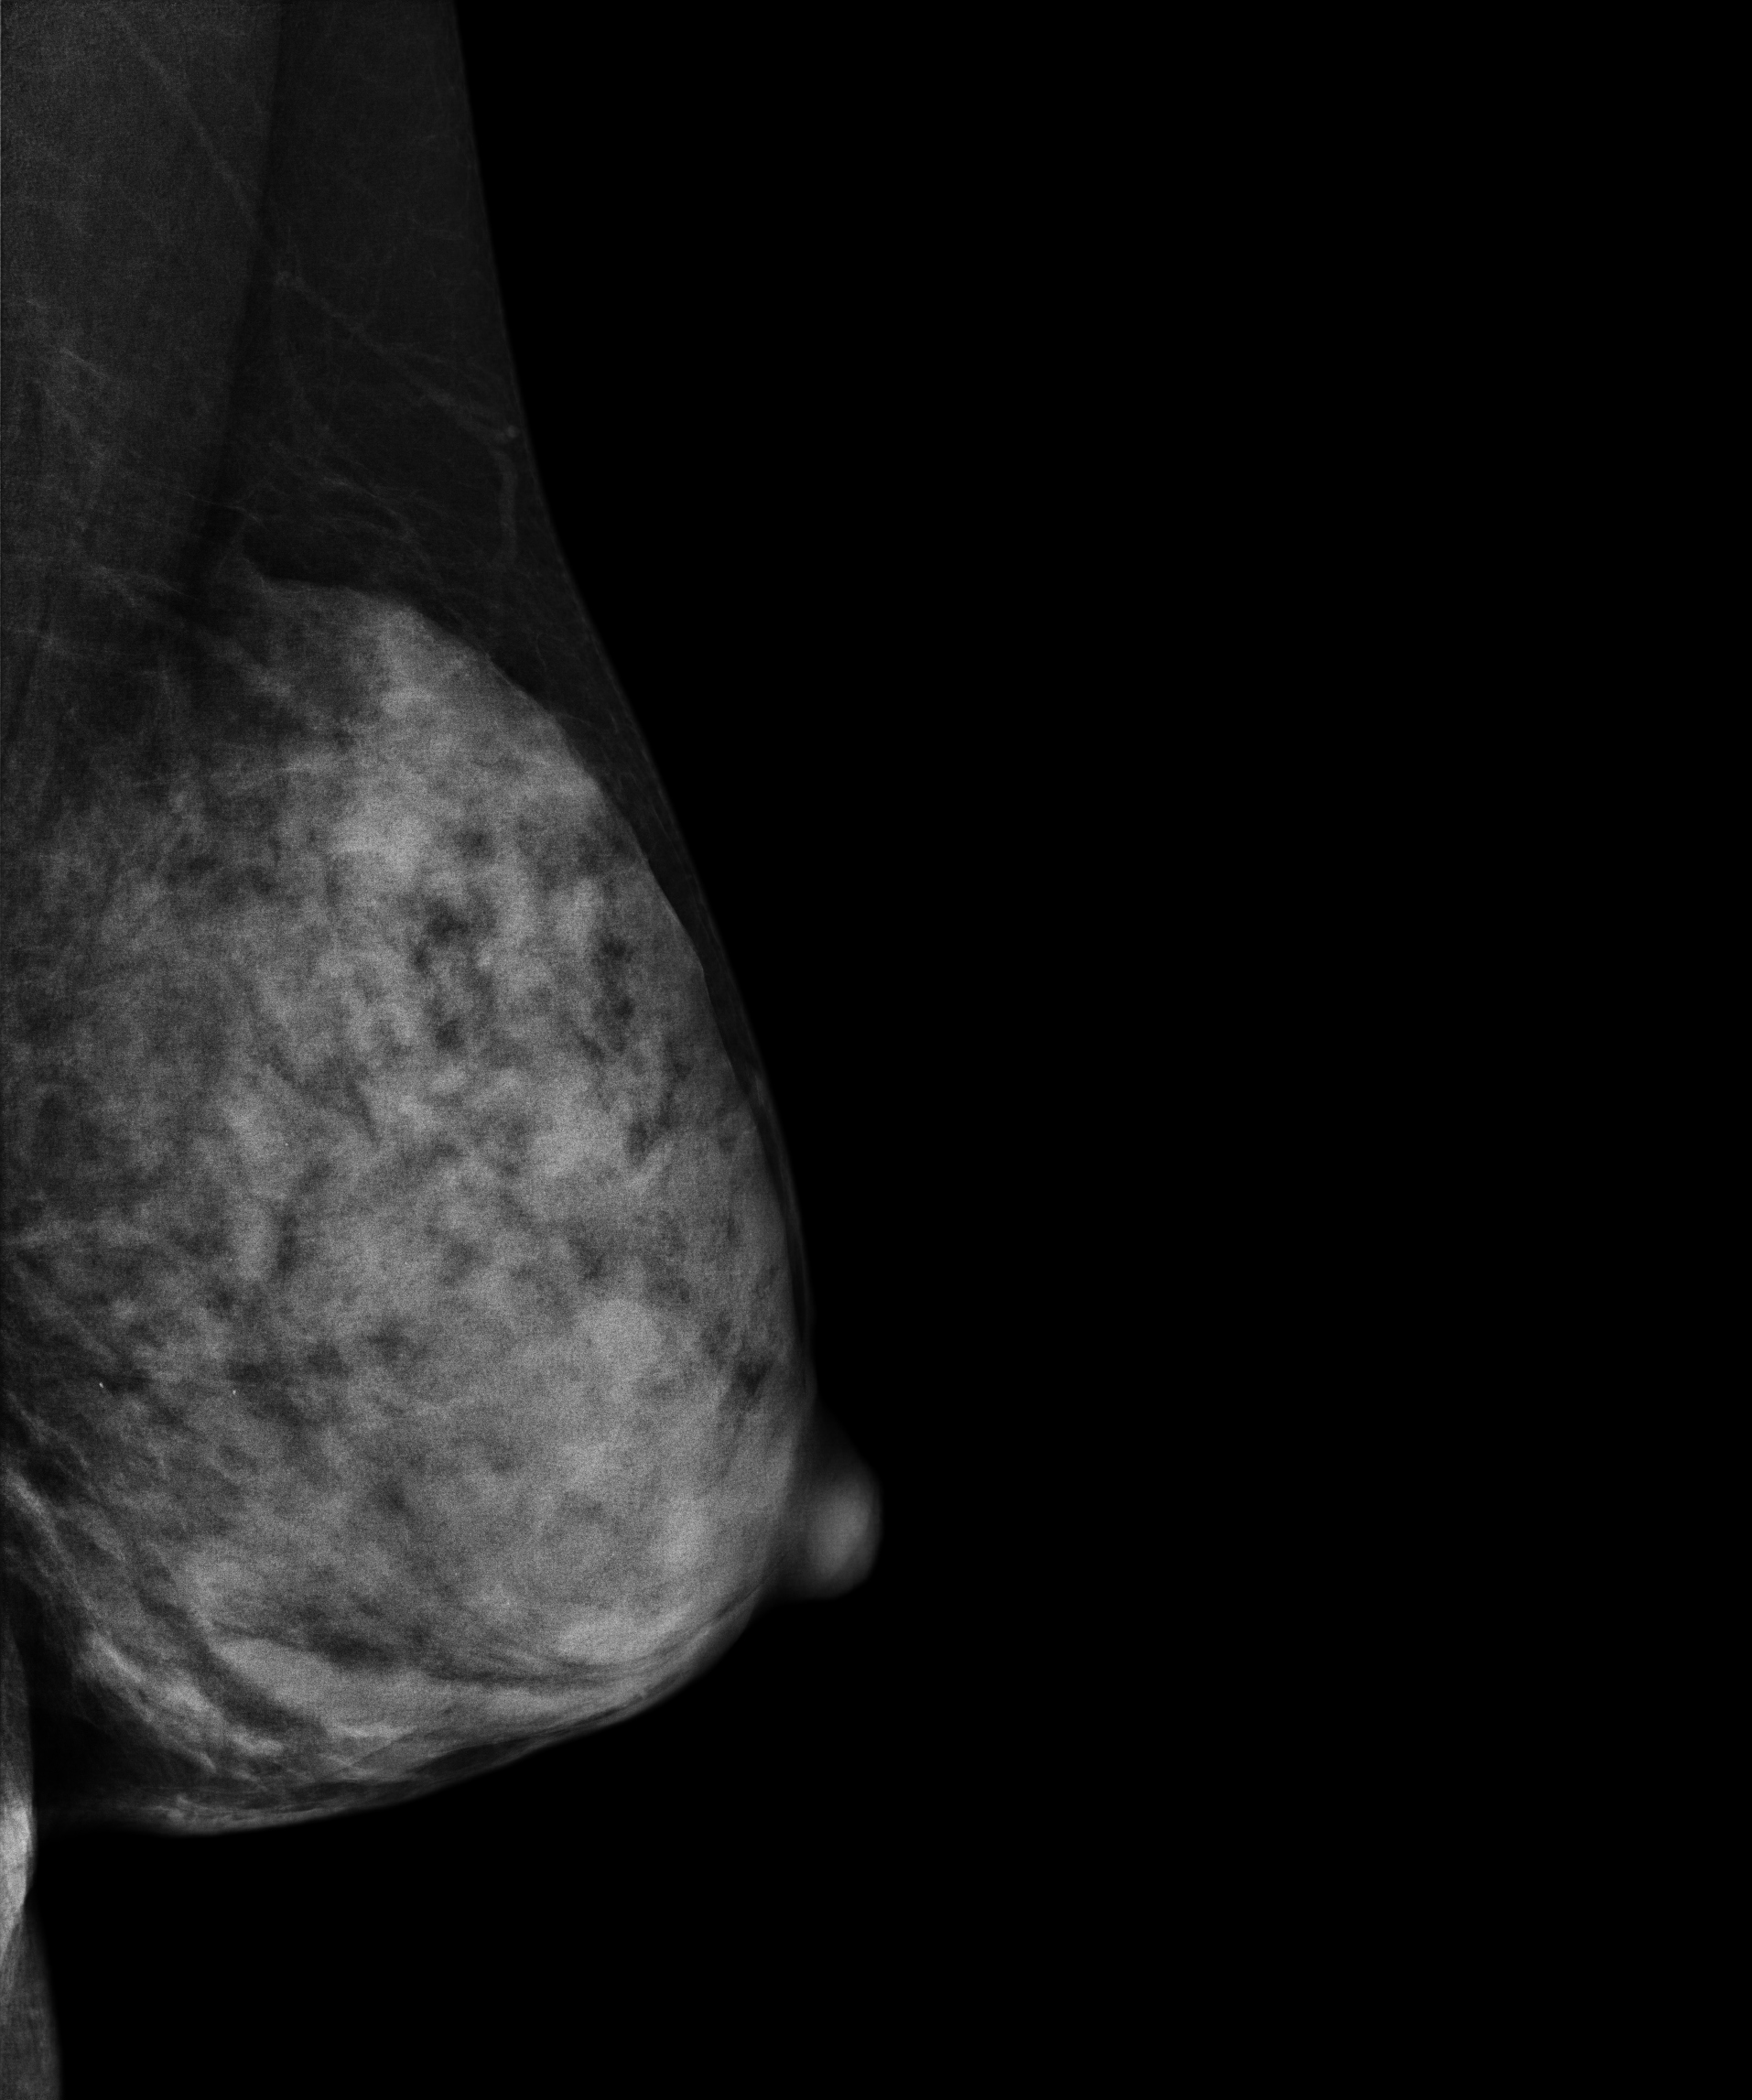
Mammogram, left breast, medio-lateral oblique view. 47-year-old patient.
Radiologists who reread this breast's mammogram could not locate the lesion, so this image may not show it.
This breast has a mass, histologically confirmed benign.